Digital mammography. Left breast, medio-lateral oblique projection. 69-year-old patient.
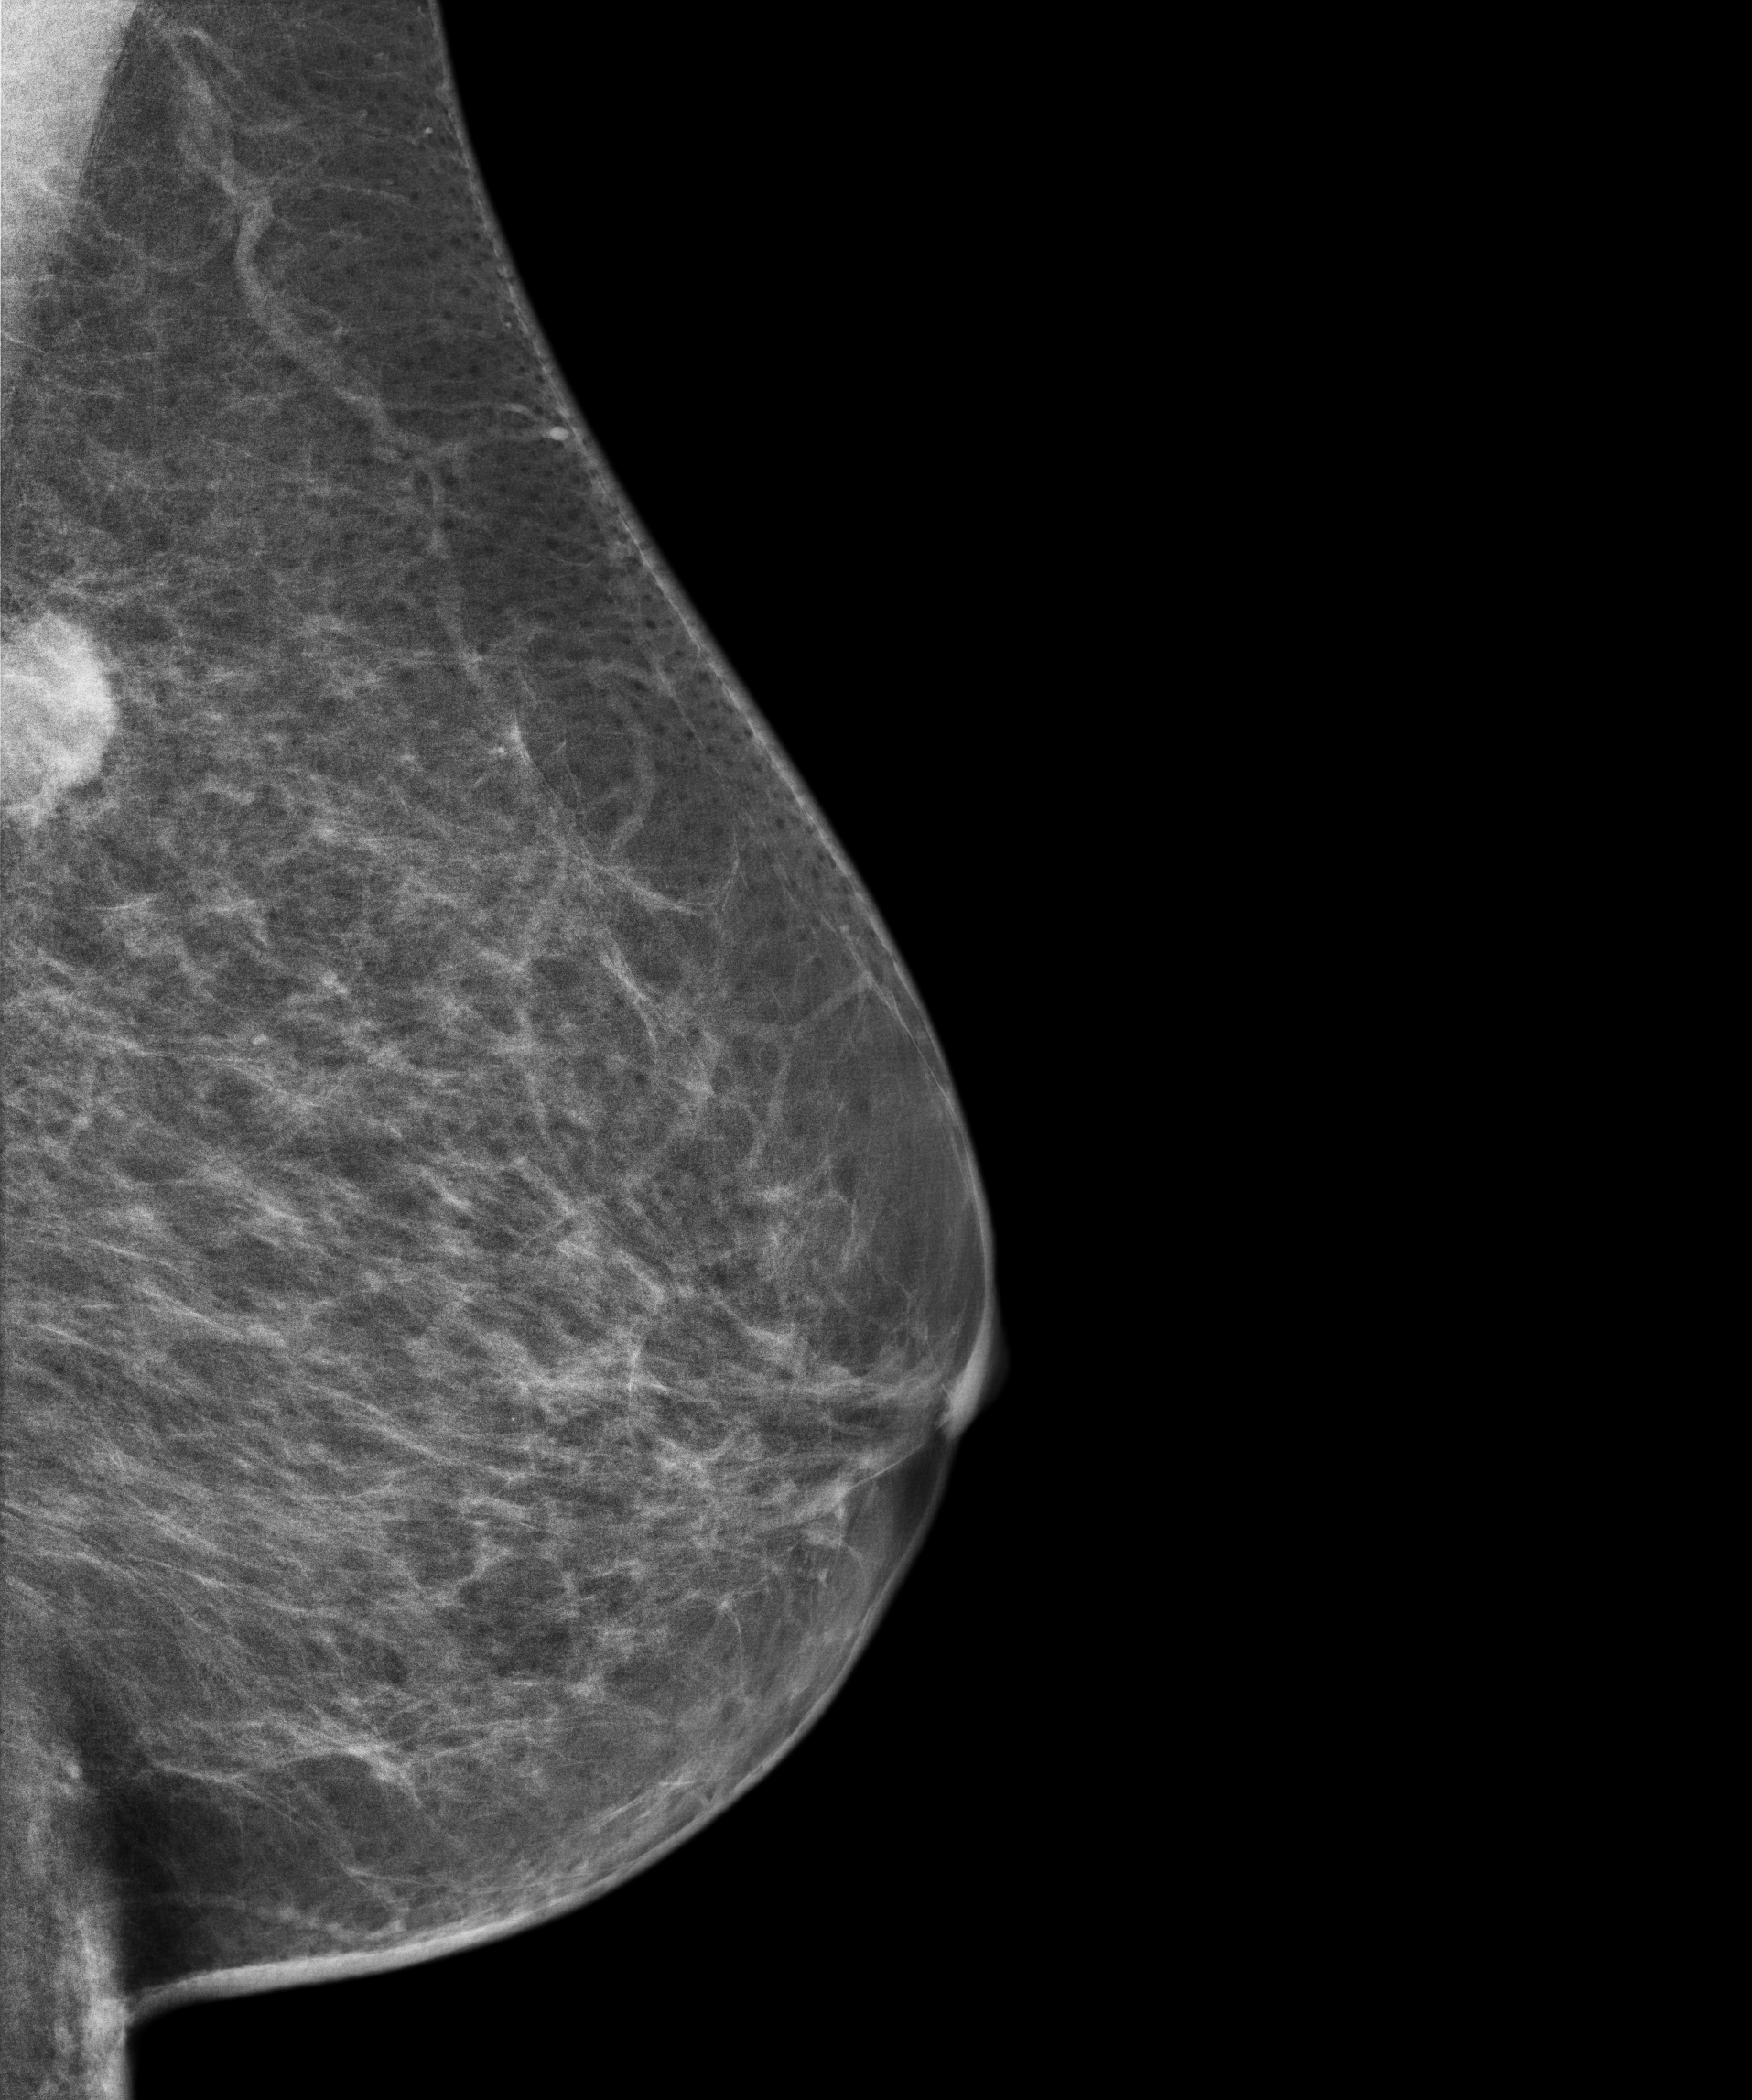
This breast has a mass, pathology-confirmed malignant. Molecular subtype: luminal A.